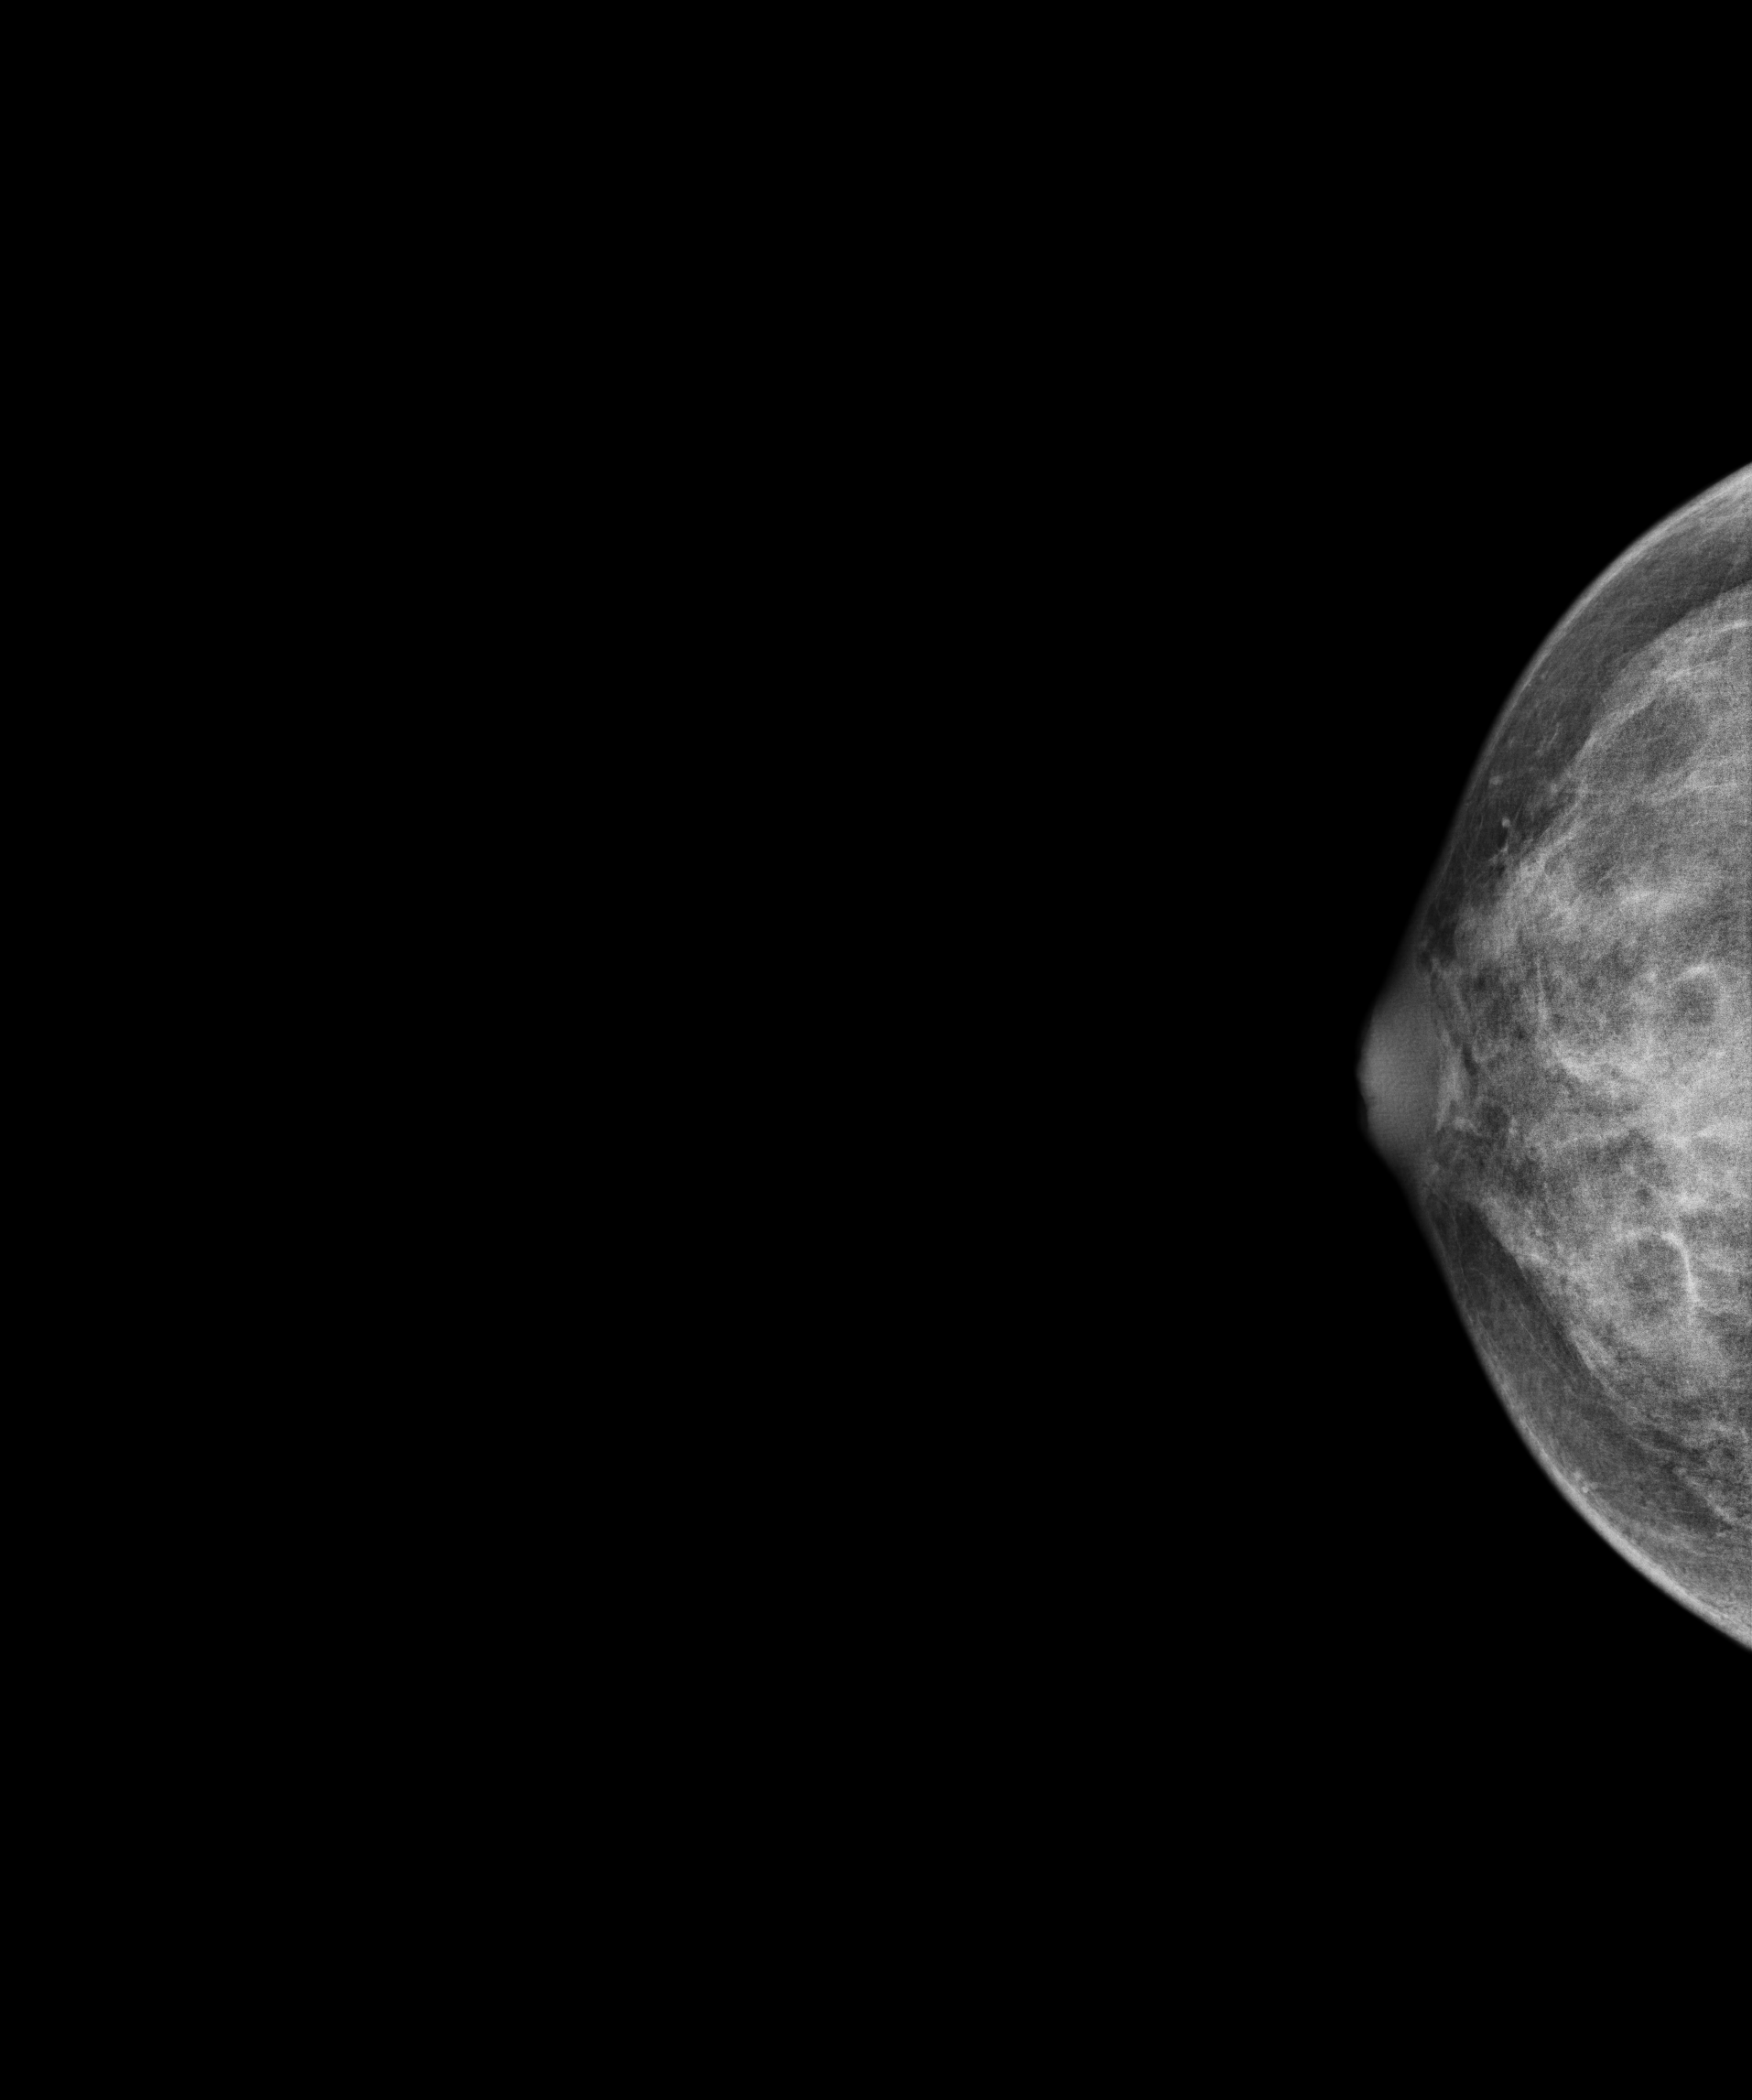
Digital mammography. Right breast, cranio-caudal projection. 45-year-old patient.
This breast has a mass, biopsy-confirmed malignant.